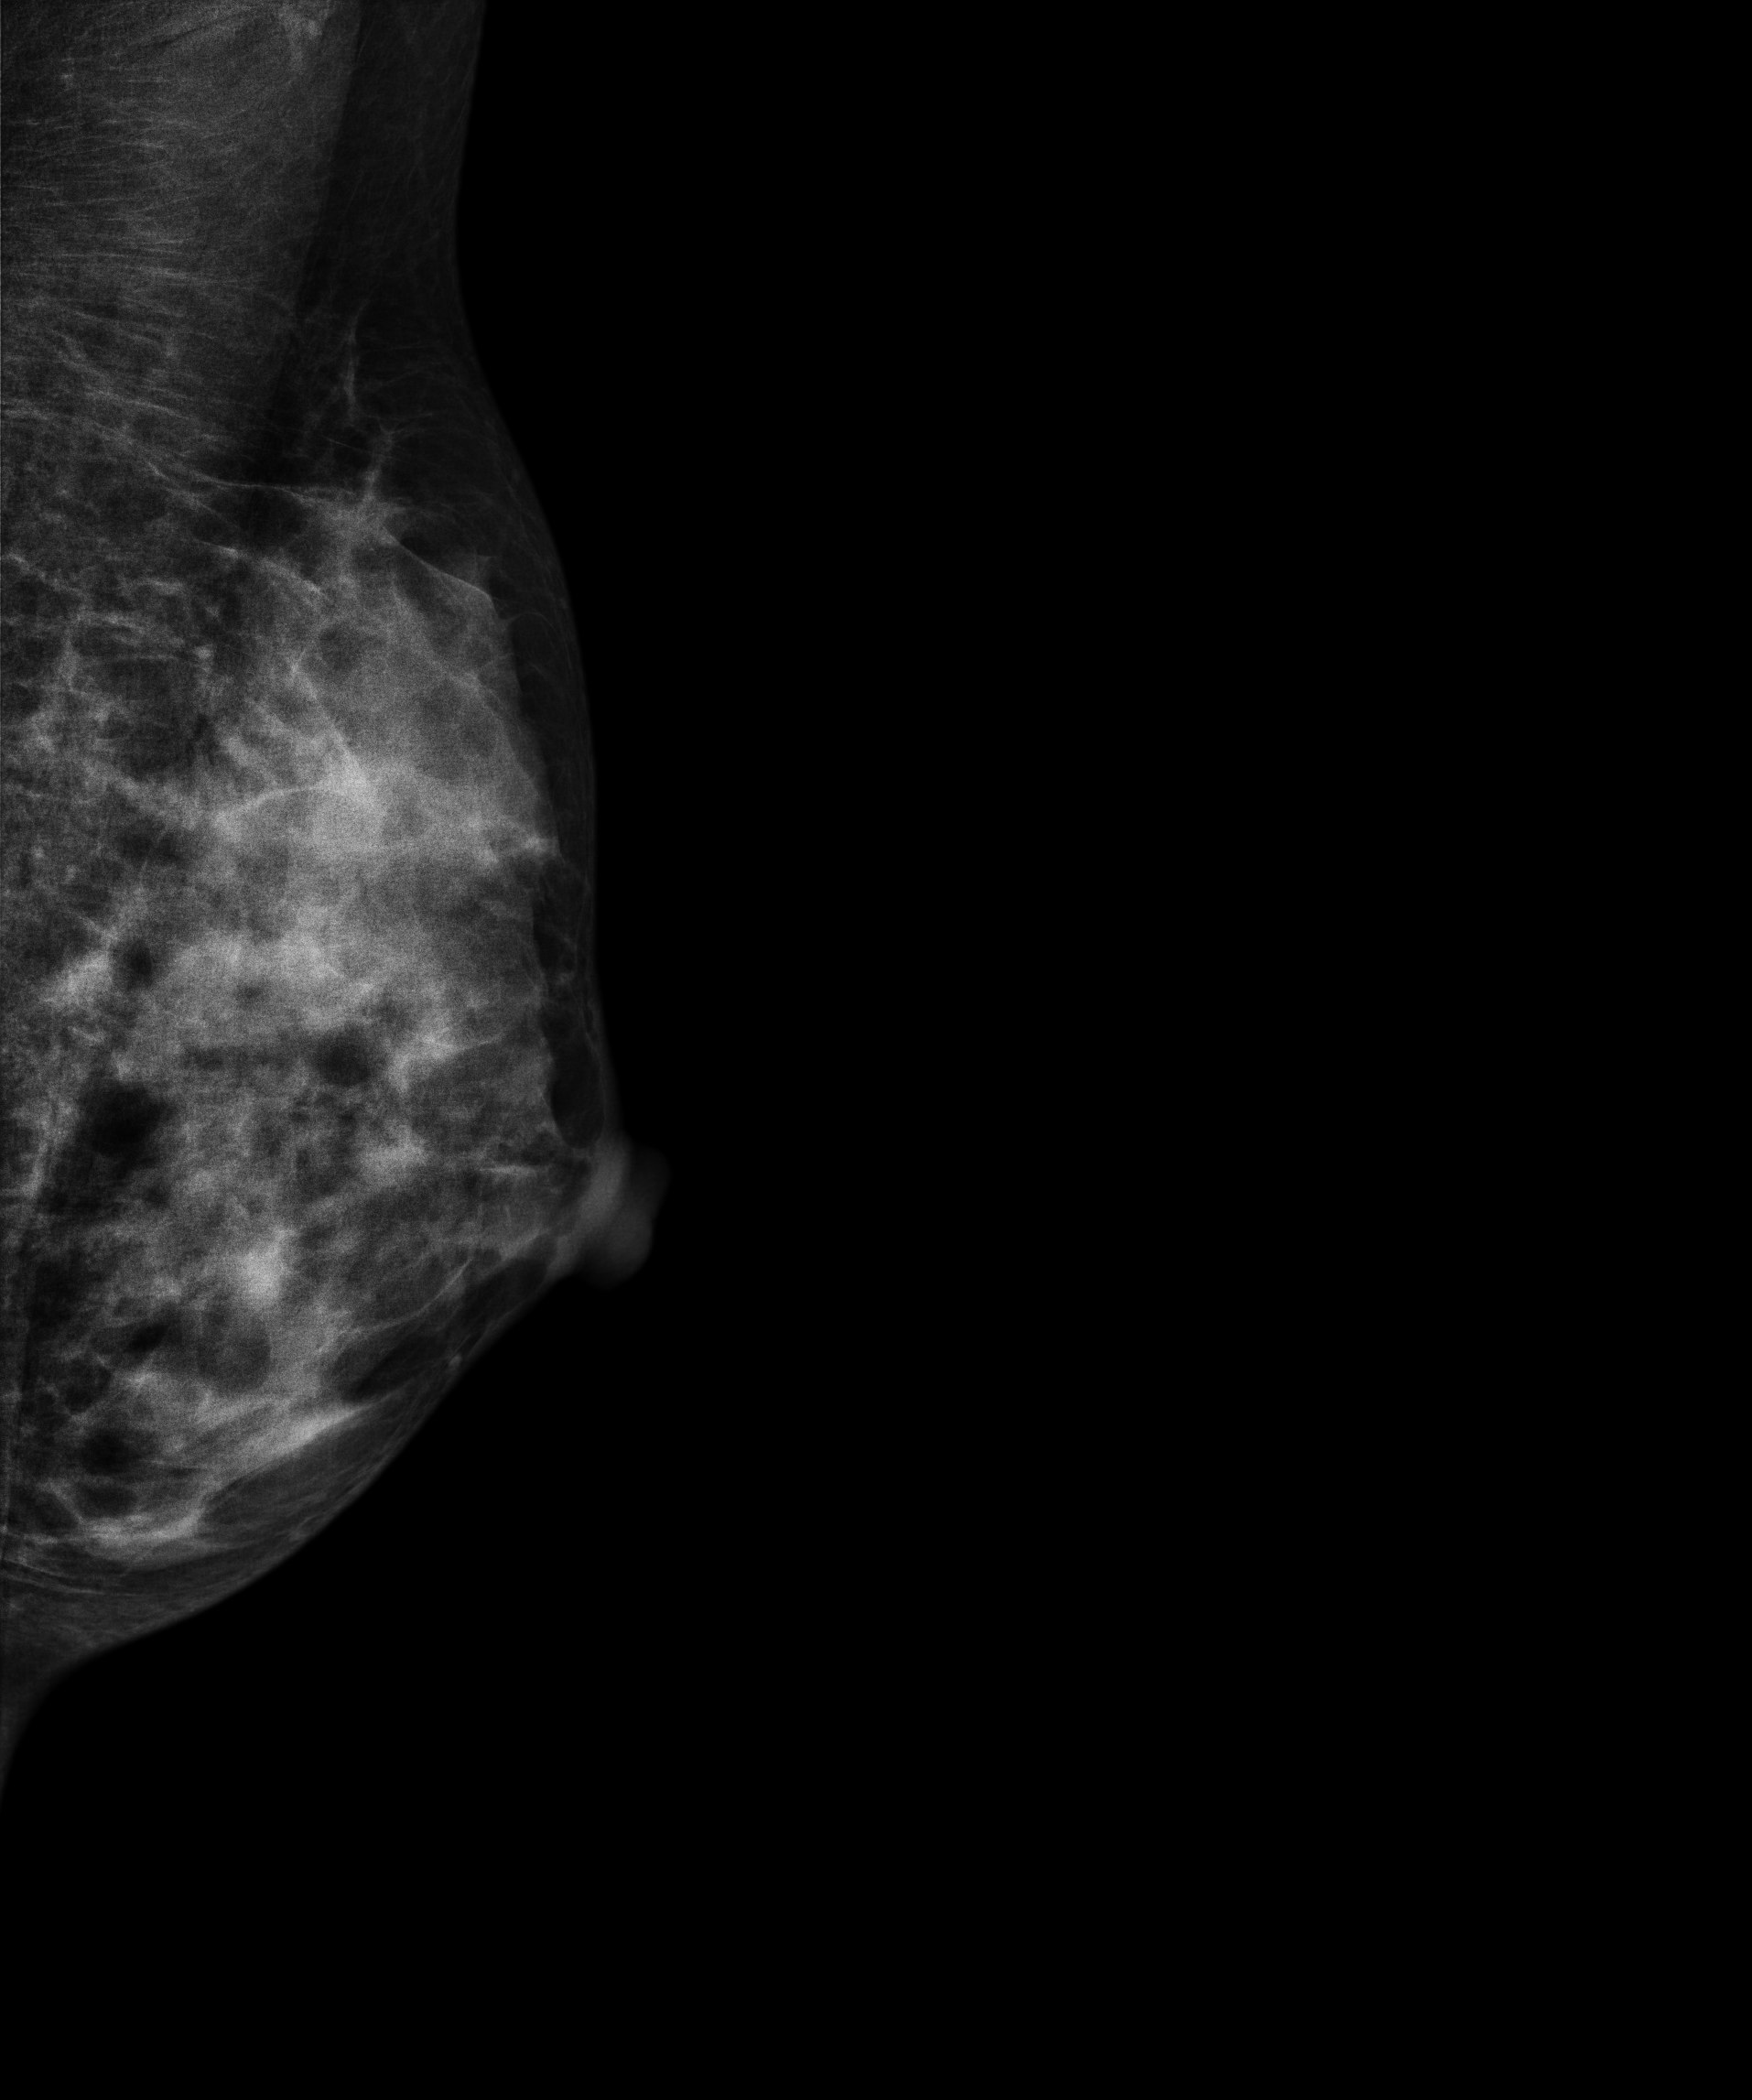
Medio-lateral oblique mammogram of the left breast. 38-year-old patient.
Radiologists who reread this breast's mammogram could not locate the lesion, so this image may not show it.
This breast has a mass, histologically confirmed malignant. Molecular subtype: triple-negative.